Left-breast mammogram, medio-lateral oblique. Patient age 26.
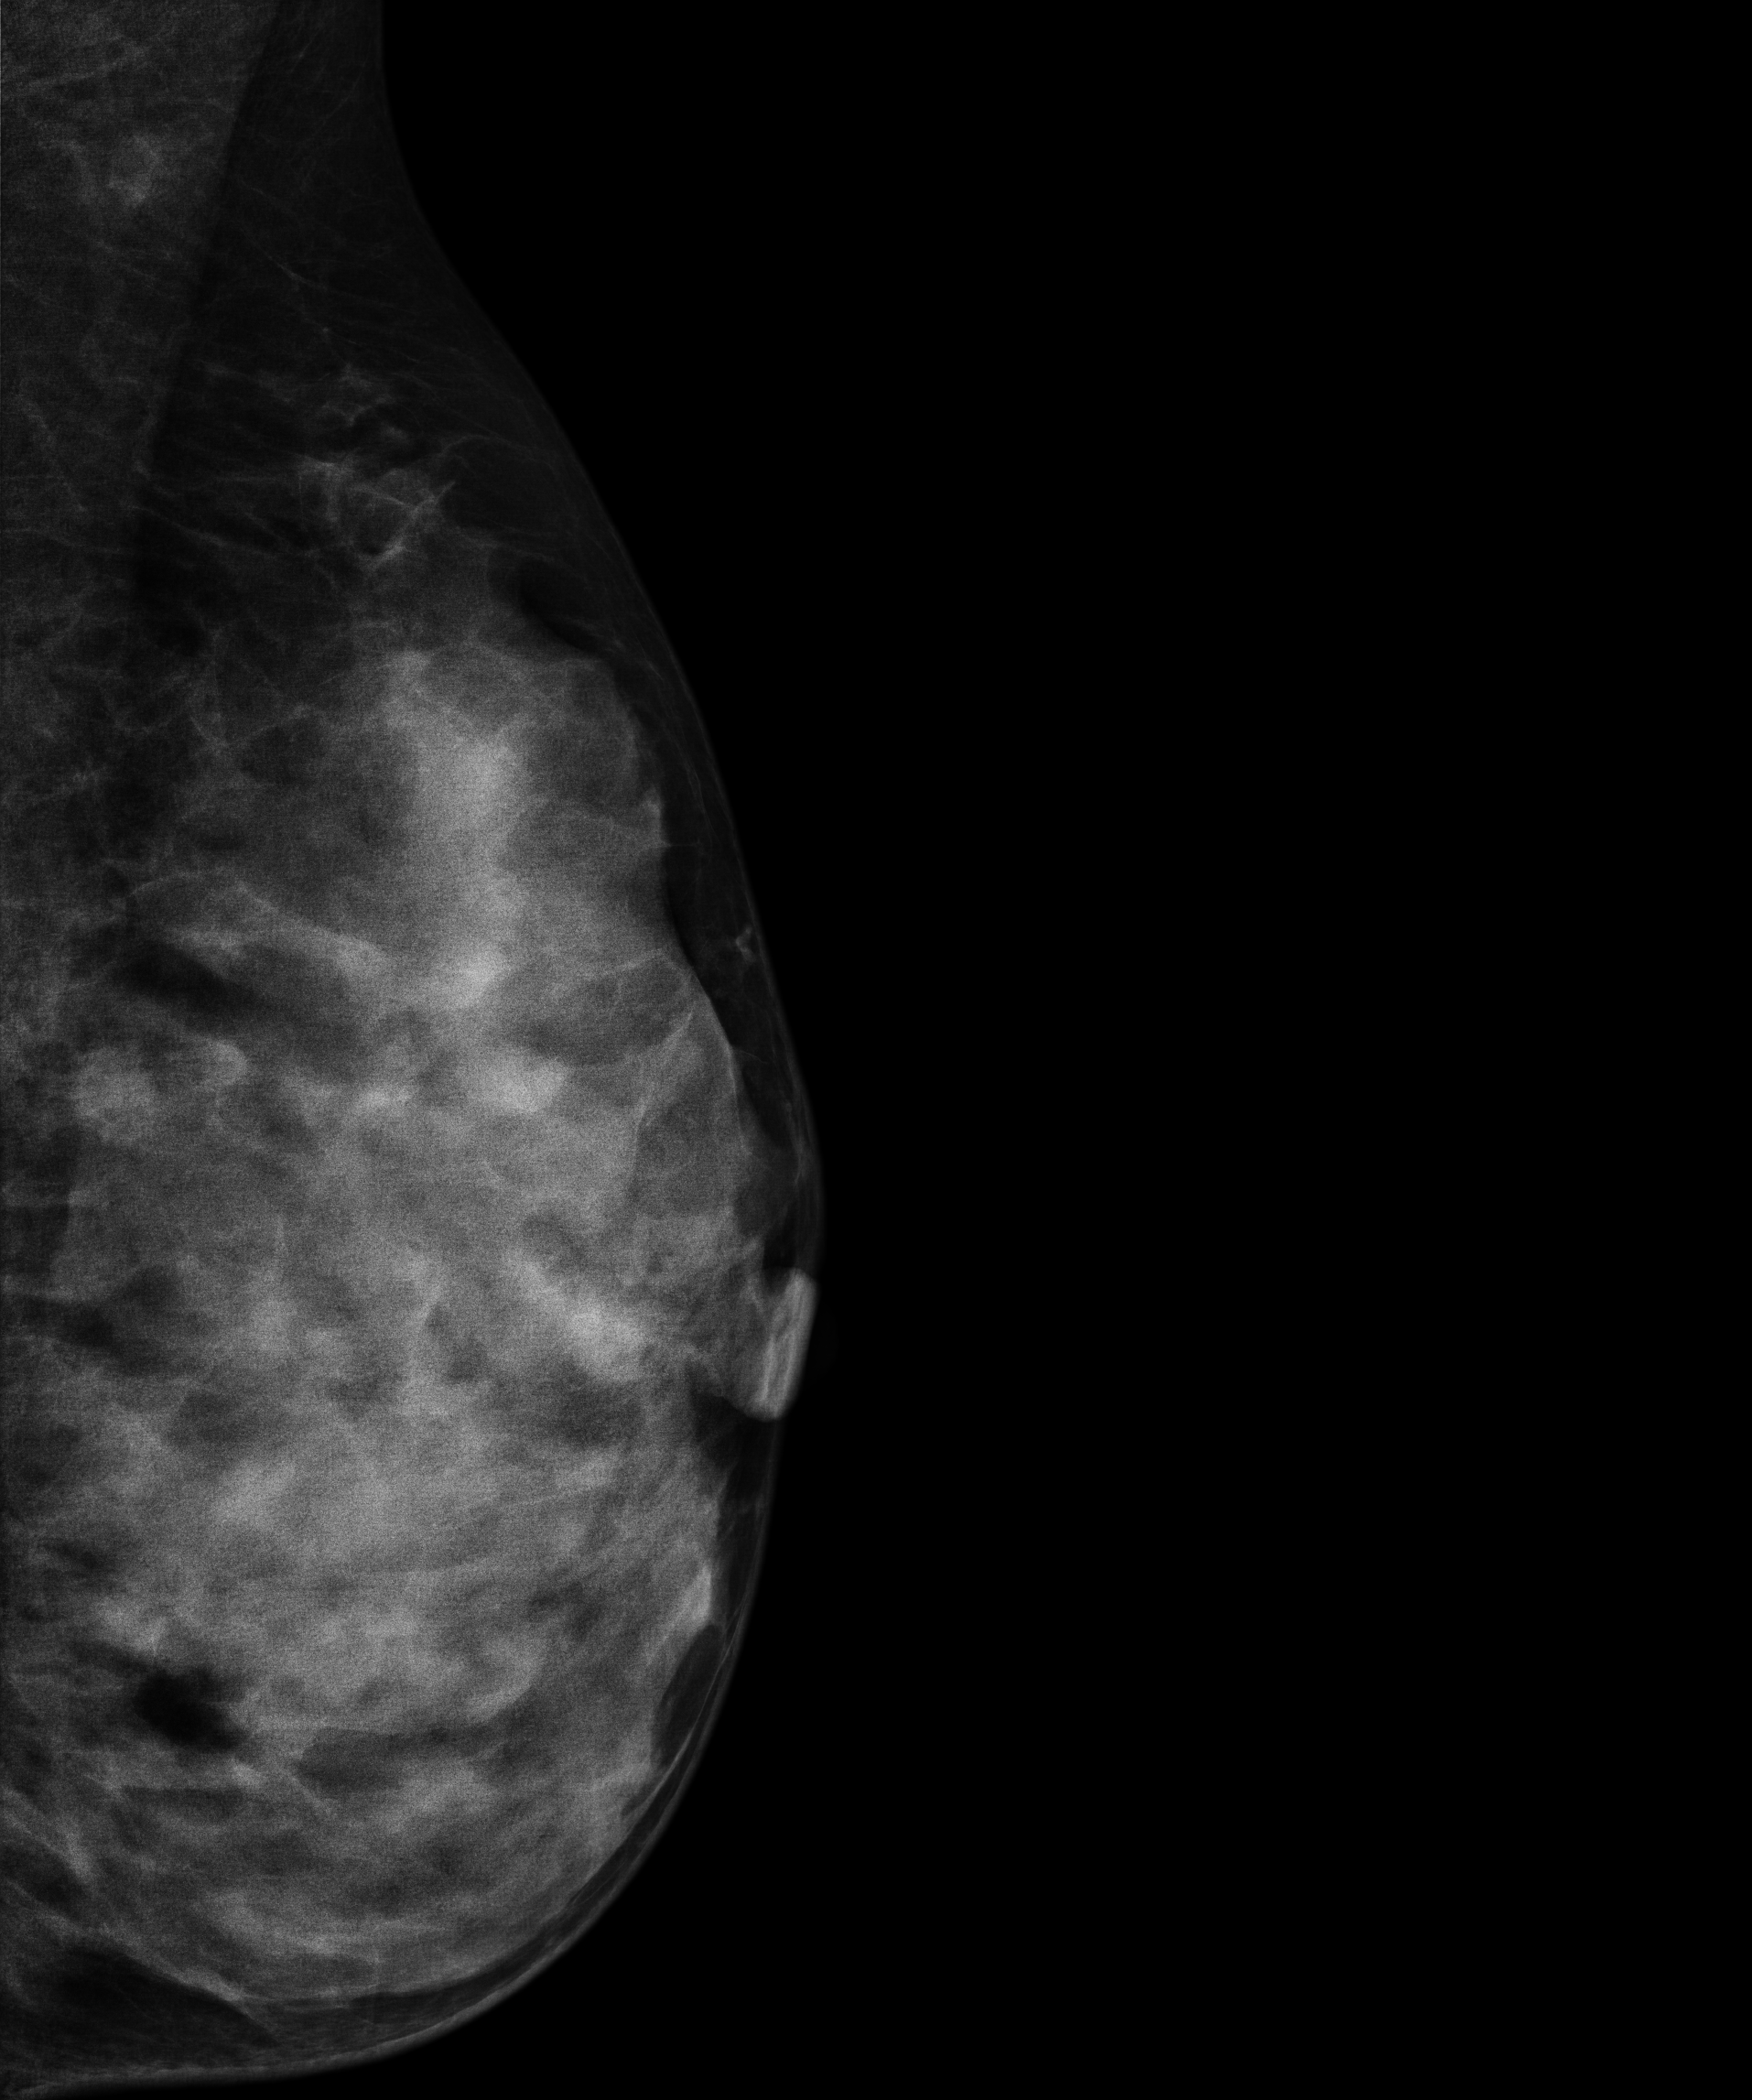
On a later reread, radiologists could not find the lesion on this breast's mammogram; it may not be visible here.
This breast has a mass, biopsy-confirmed benign.